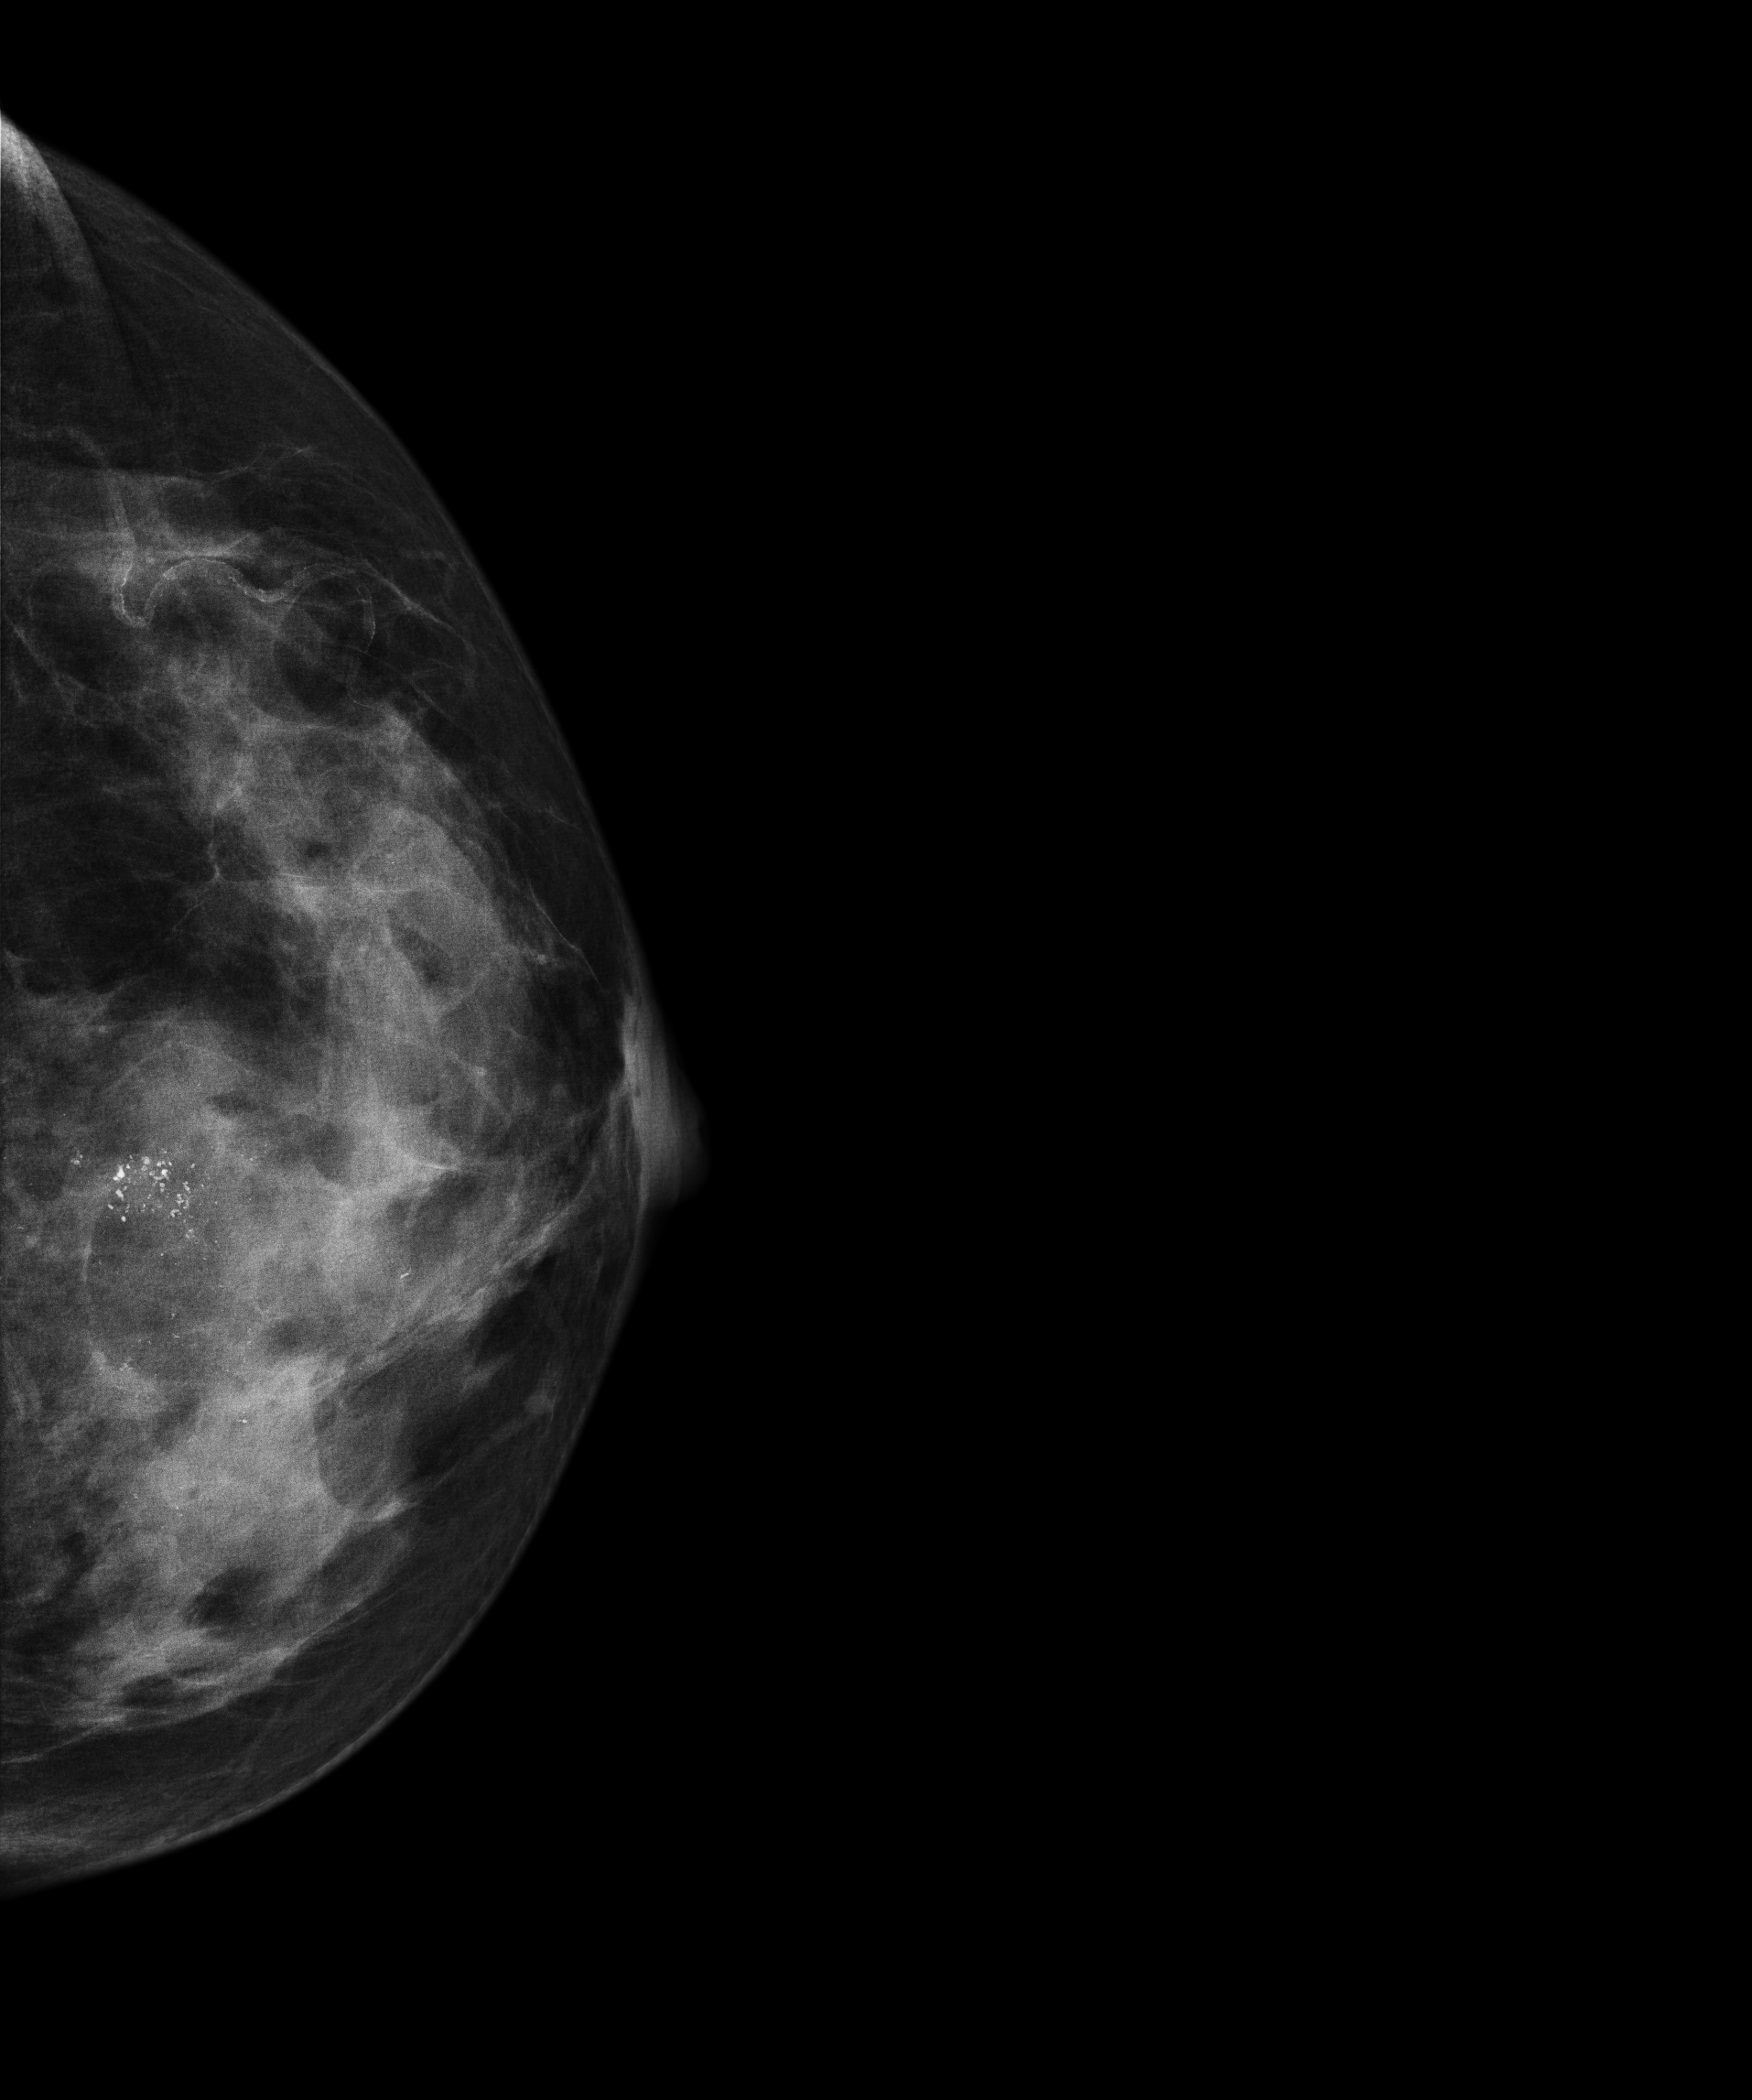
Mammogram — left cranio-caudal. 57-year-old patient.
This breast has calcifications, pathology-confirmed malignant.